CC mammogram of the left breast. Patient age 59.
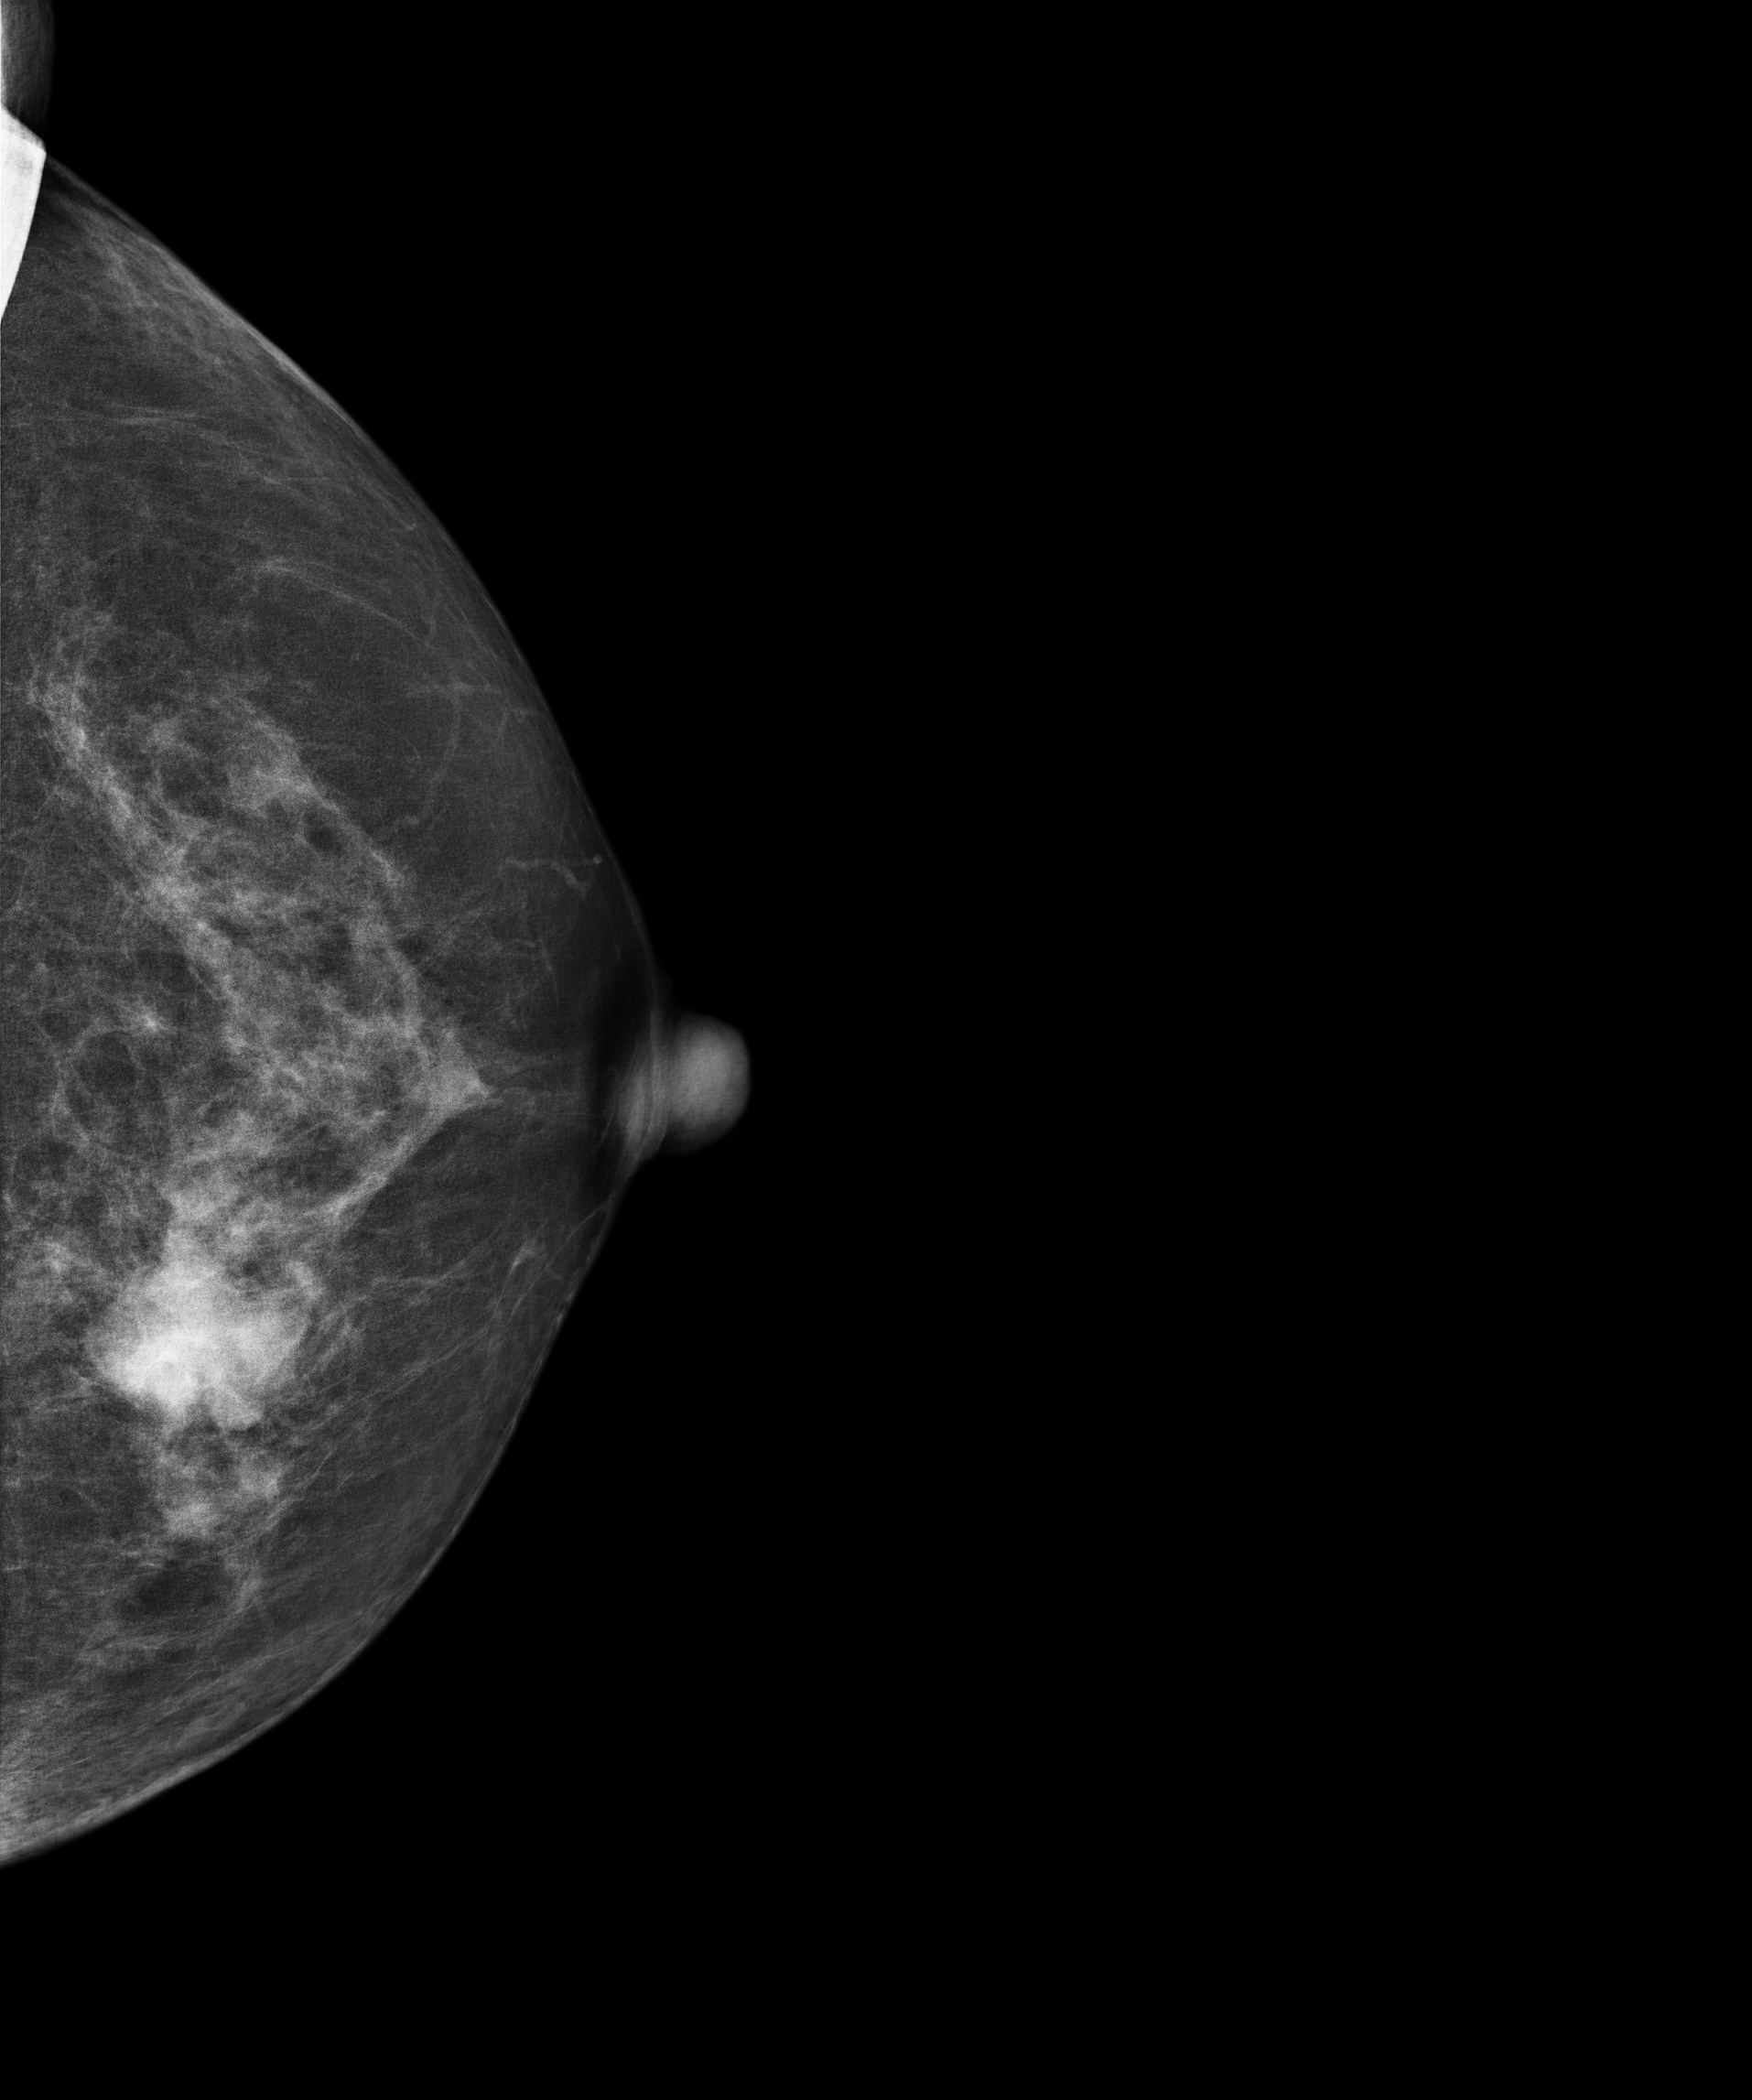
This breast has a mass, histologically confirmed malignant. Molecular subtype: triple-negative.